Mammogram, right breast, MLO view. 42 y/o patient.
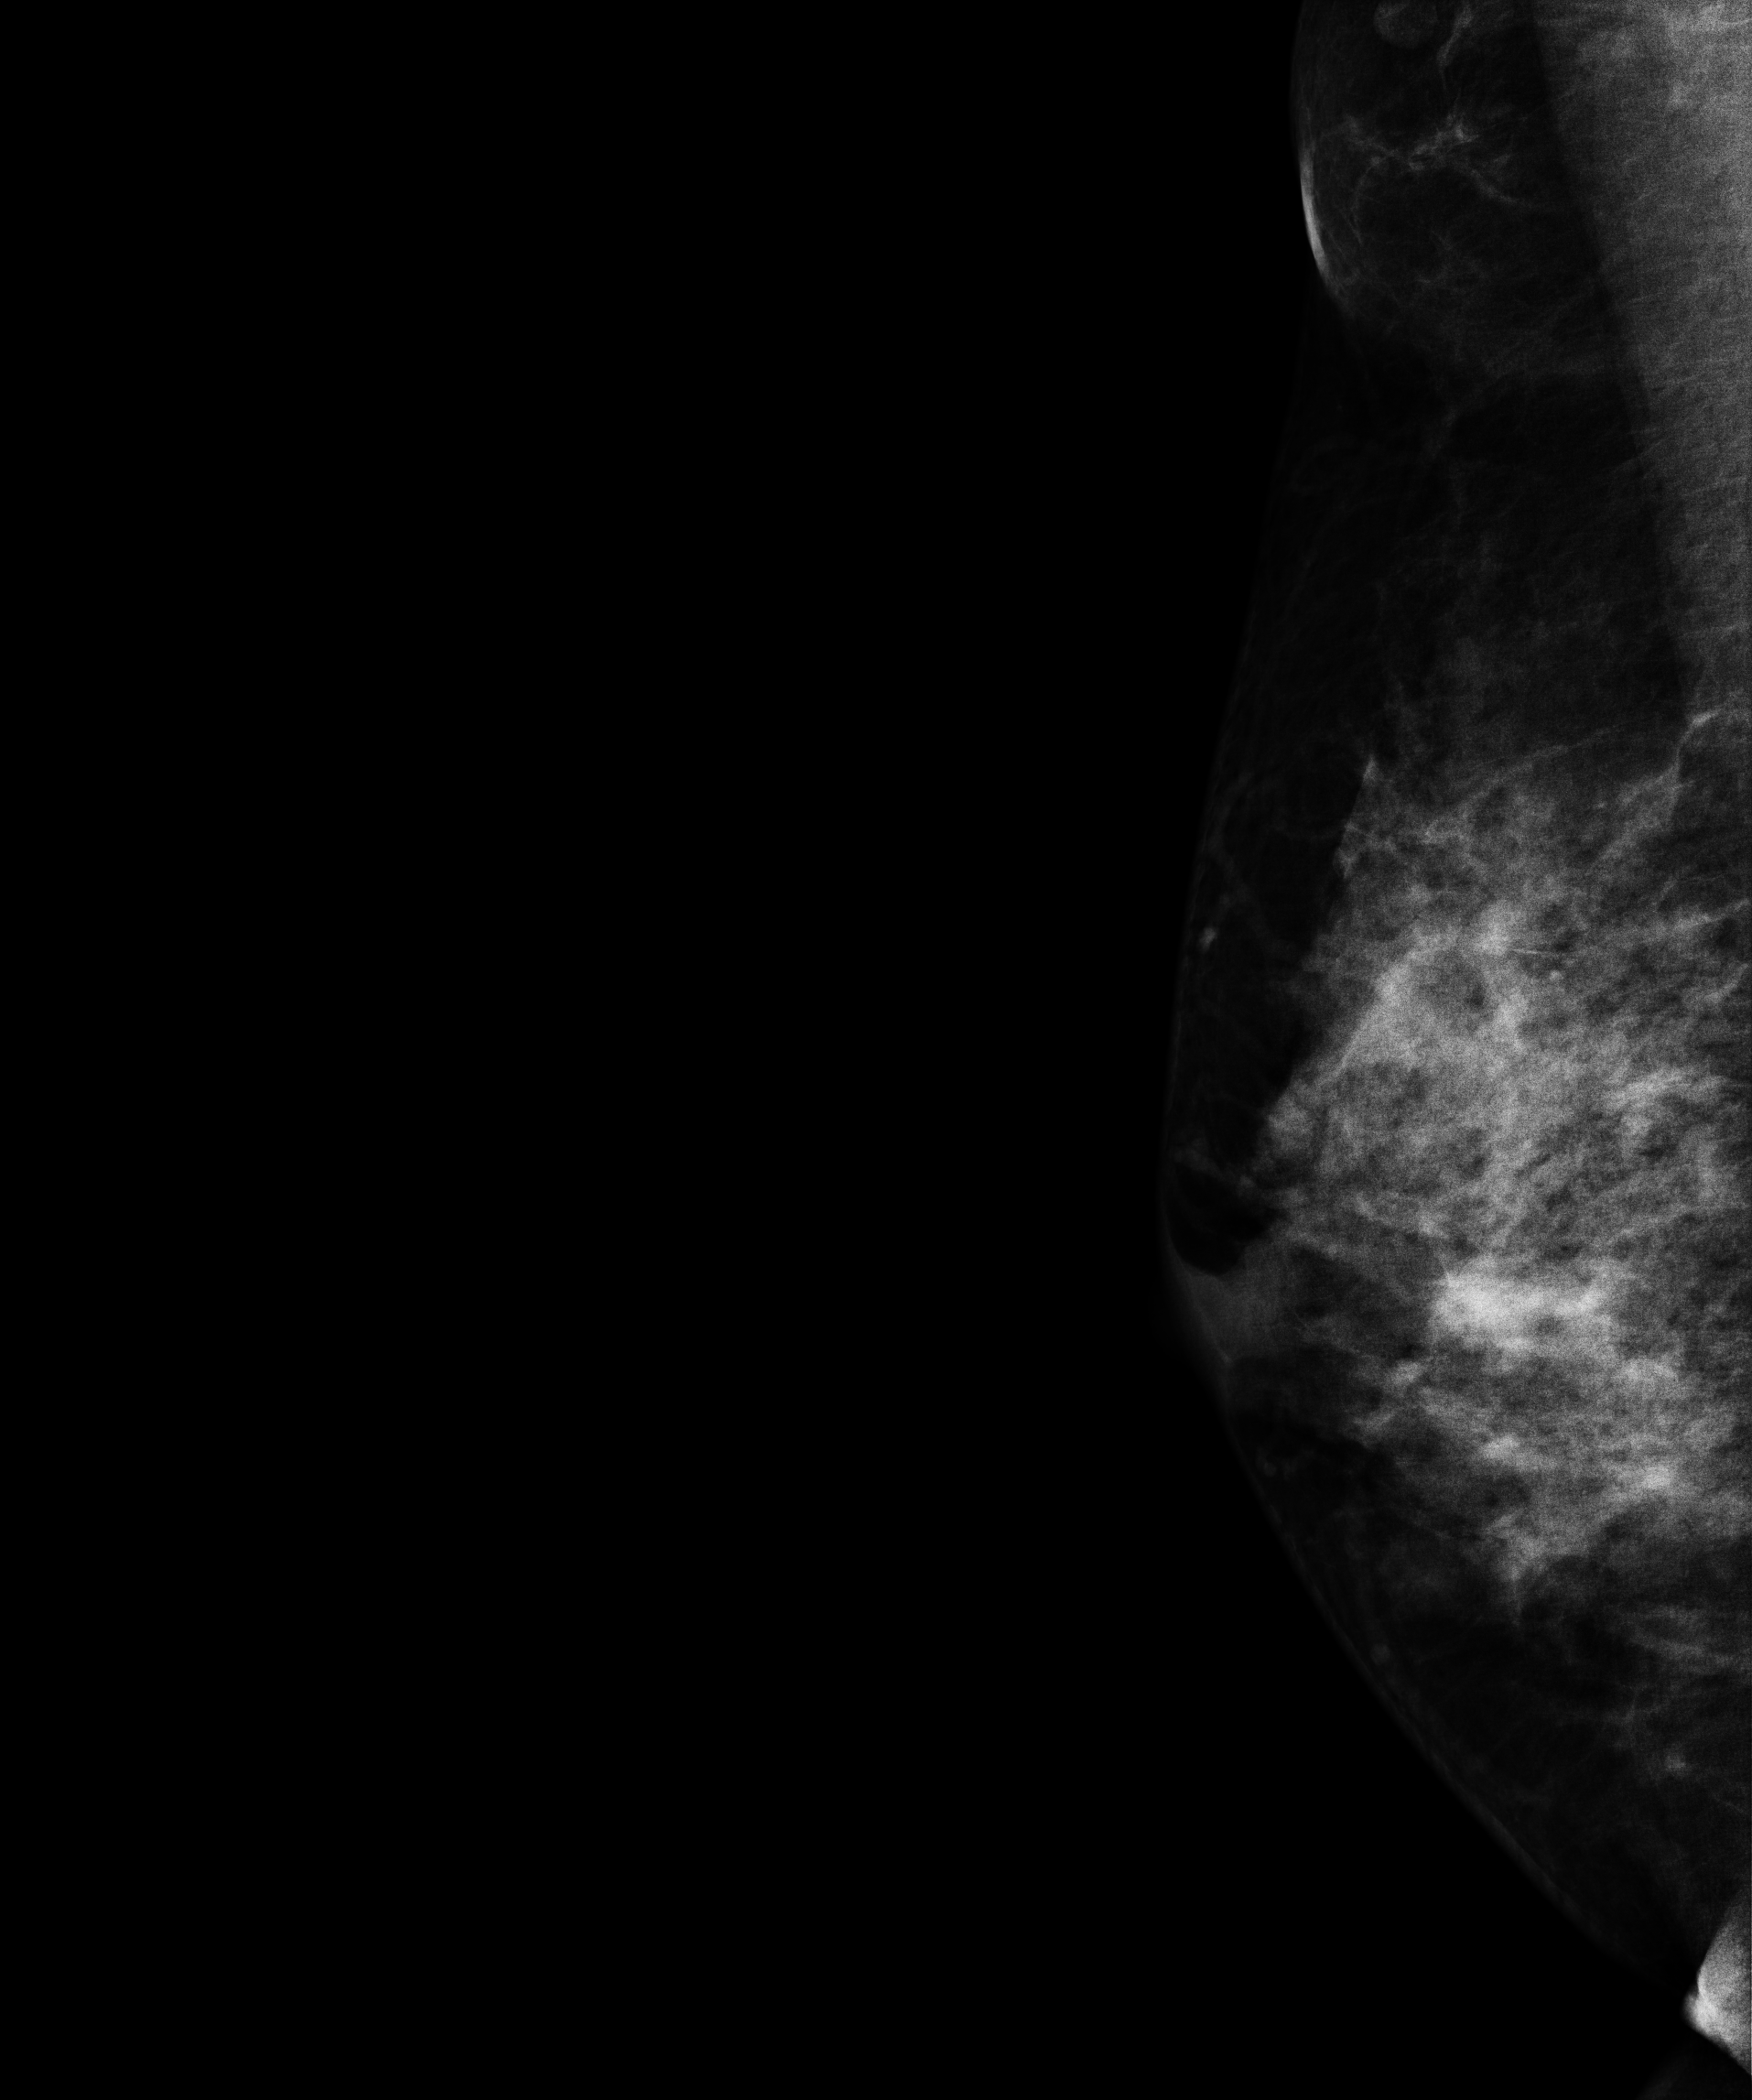
Contralateral breast — no documented abnormality on this side.